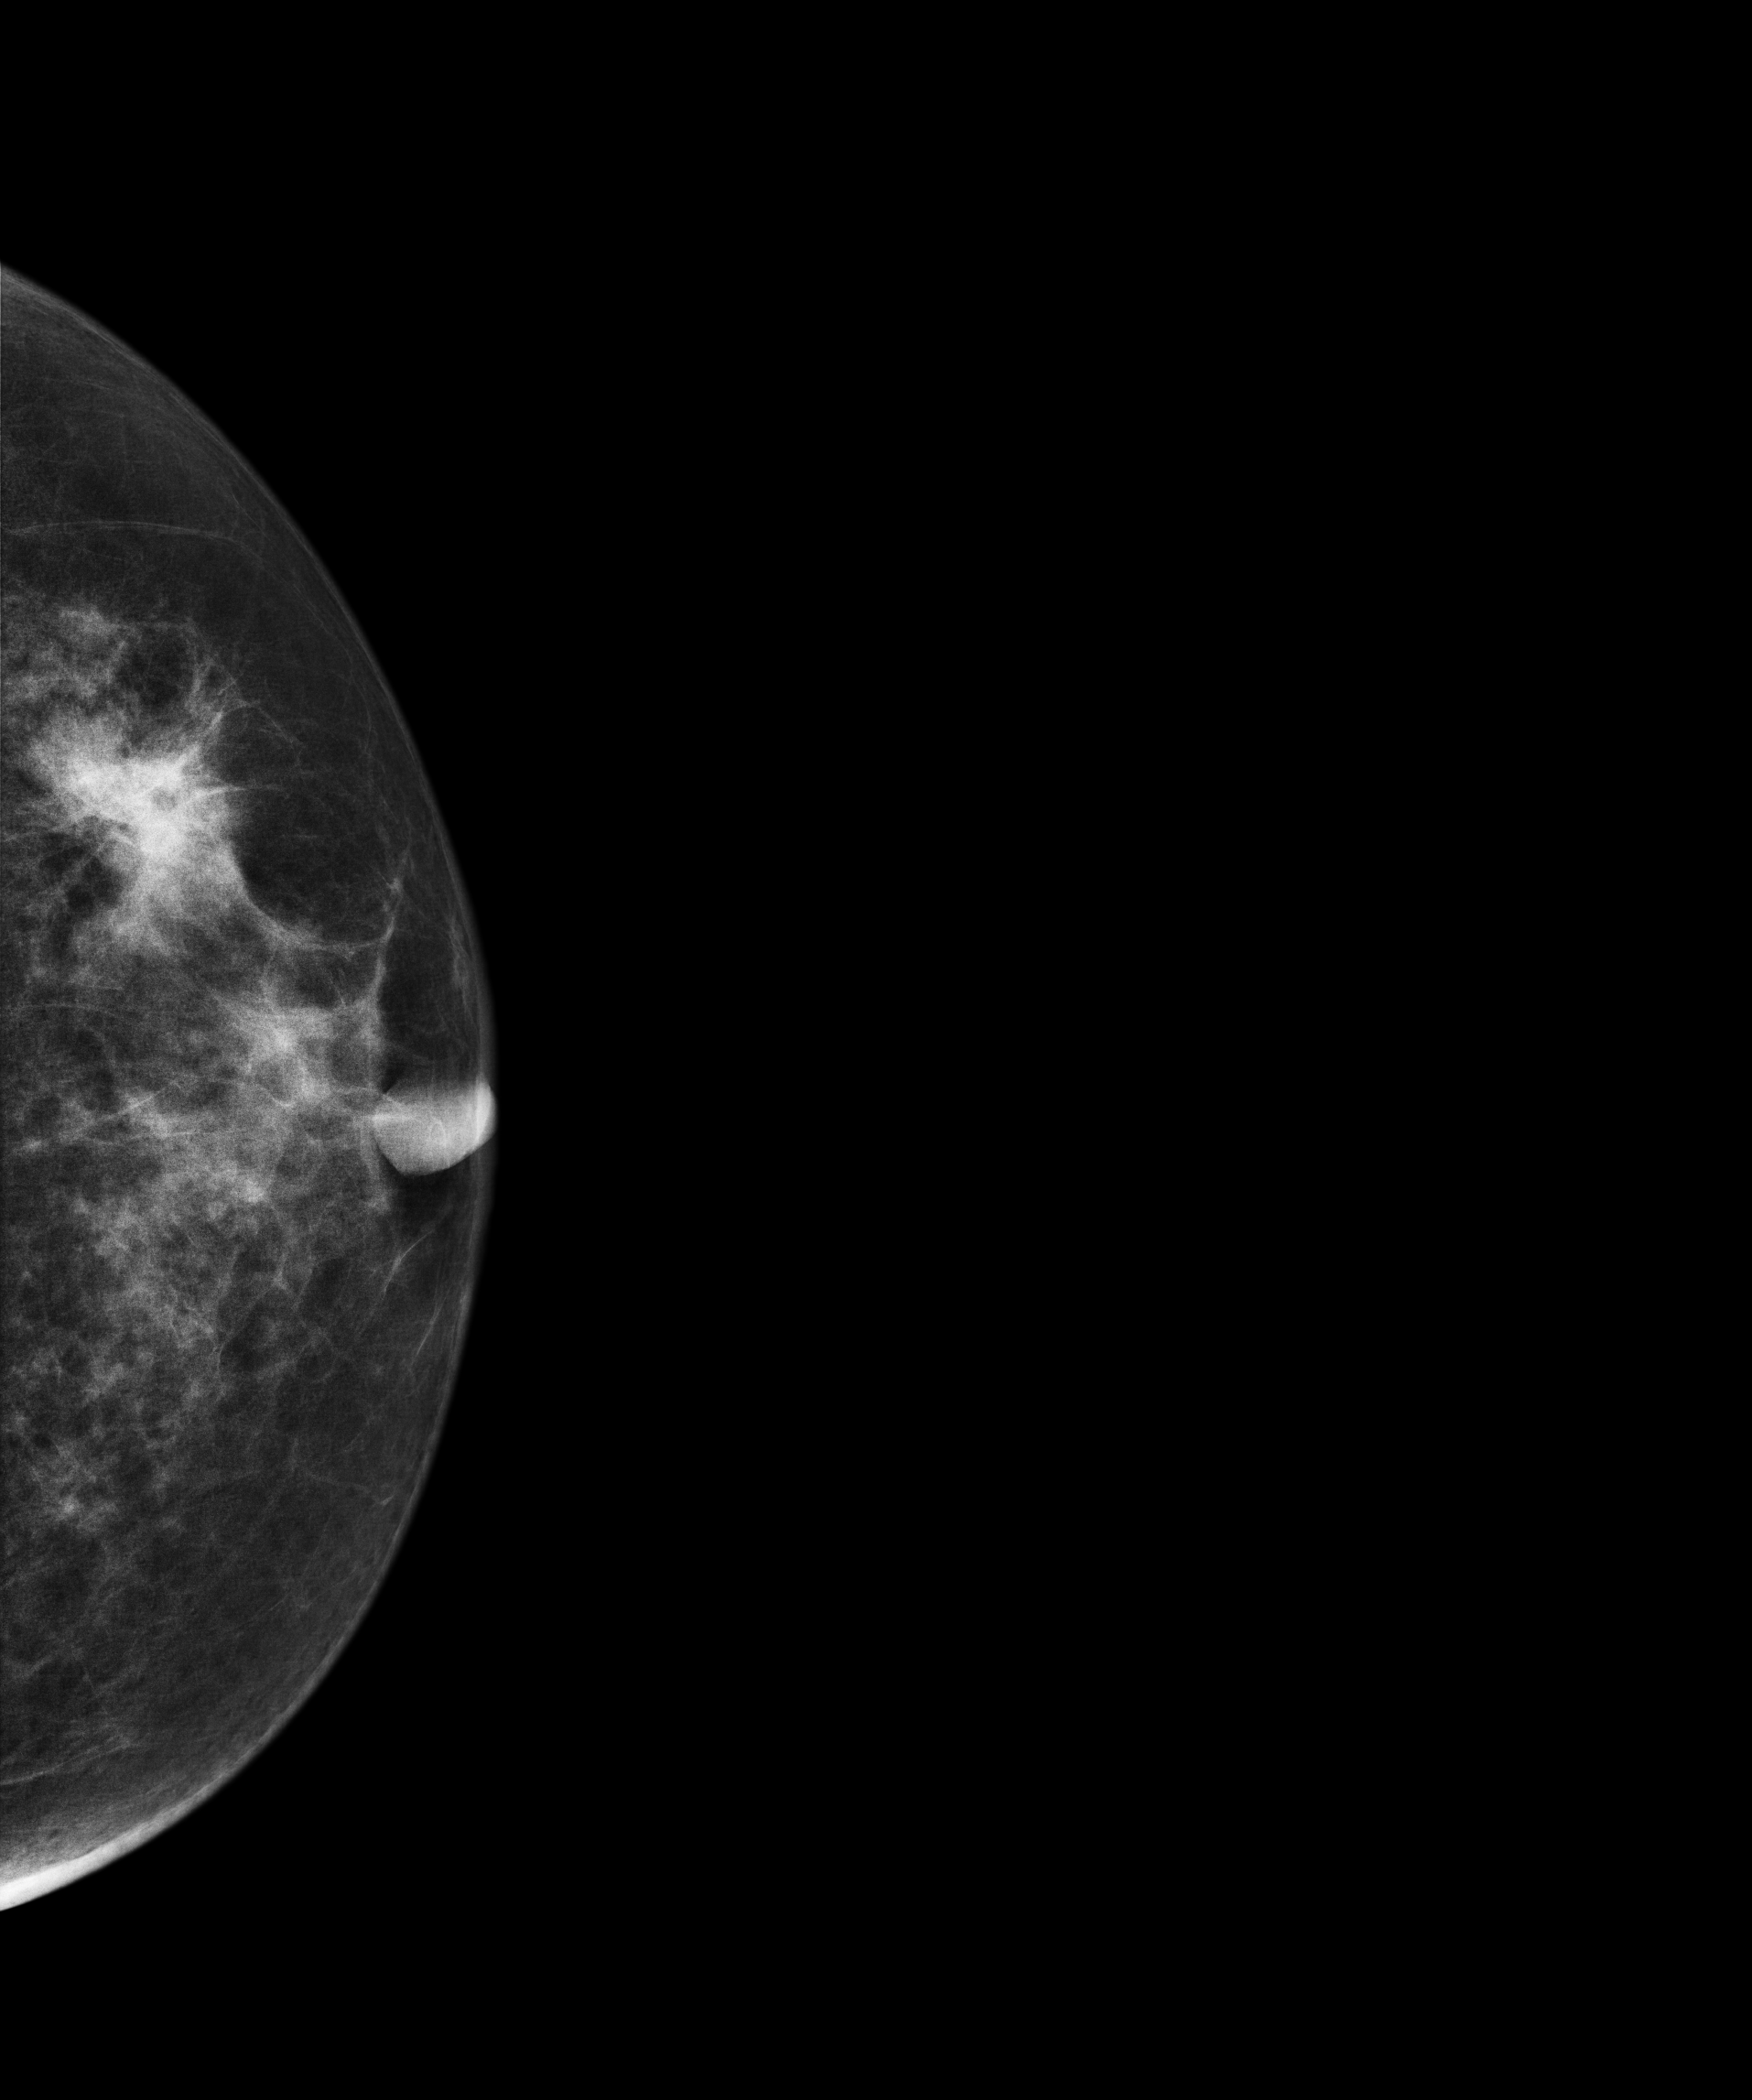
Mammogram, left breast, cranio-caudal view. Patient age 60.
This breast has a mass, biopsy-confirmed malignant. Molecular subtype: luminal B.